Digital mammography. Left breast, cranio-caudal projection. Patient age 47.
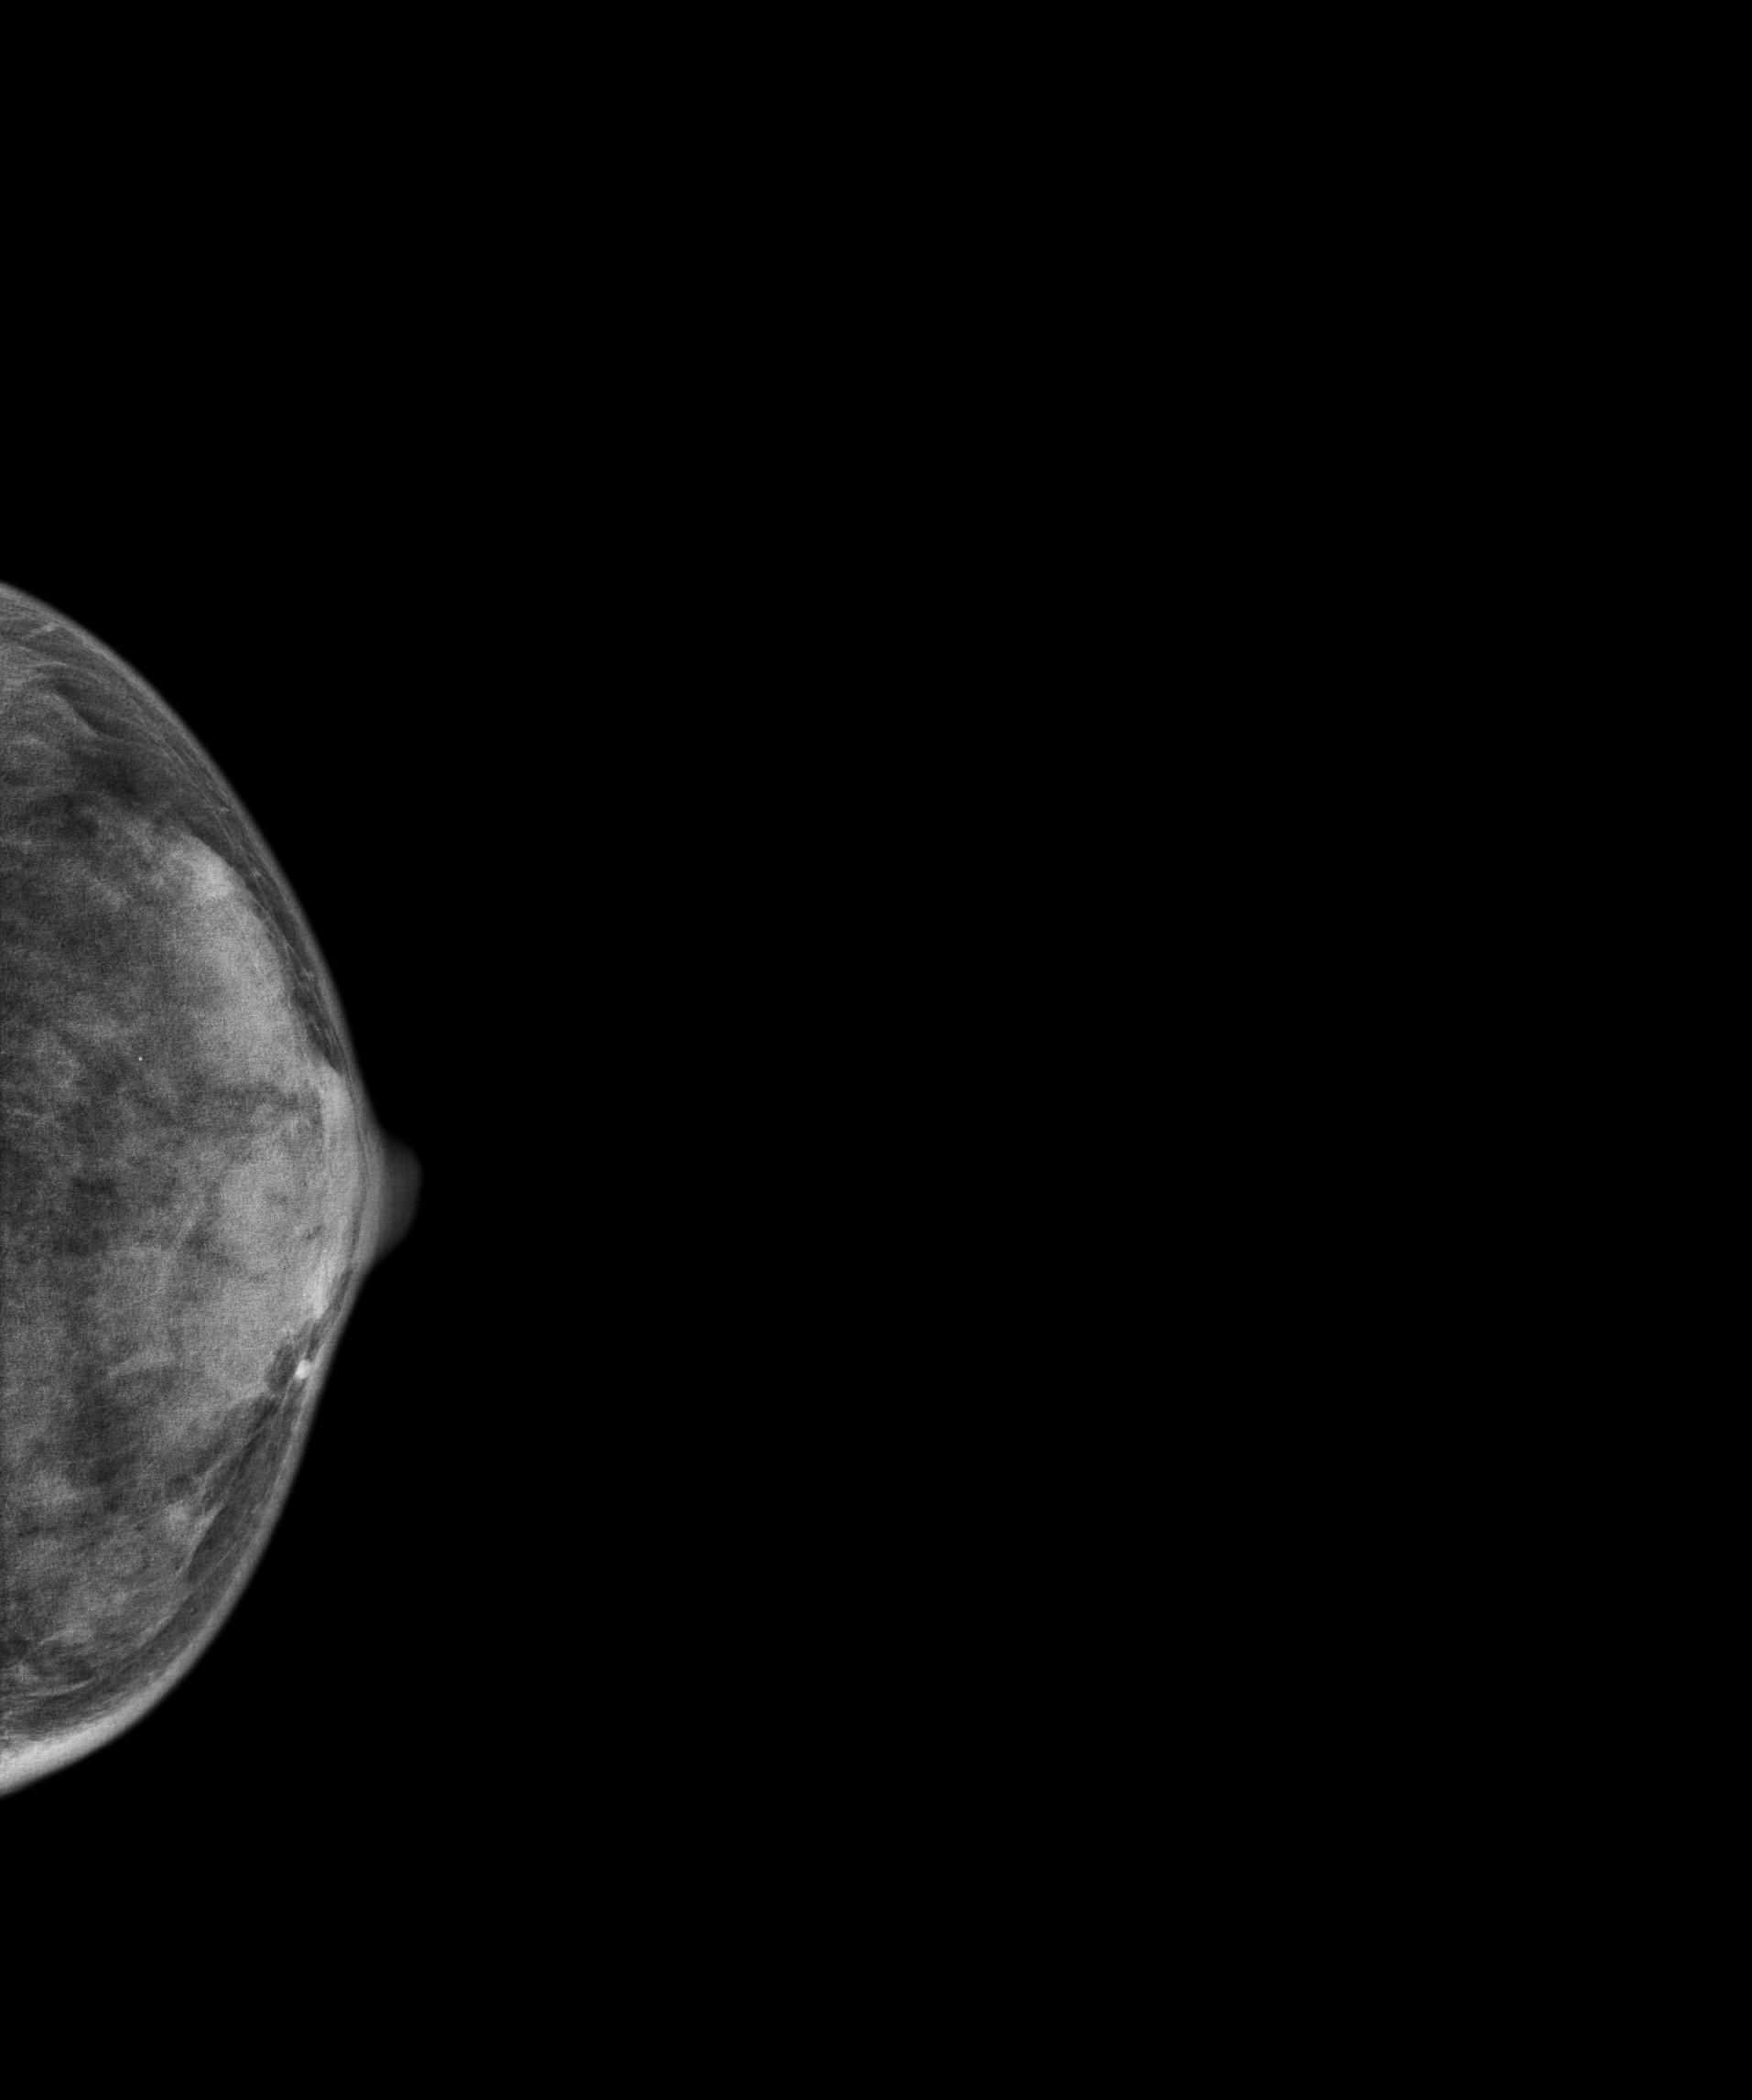
Contralateral breast — no documented abnormality on this side.